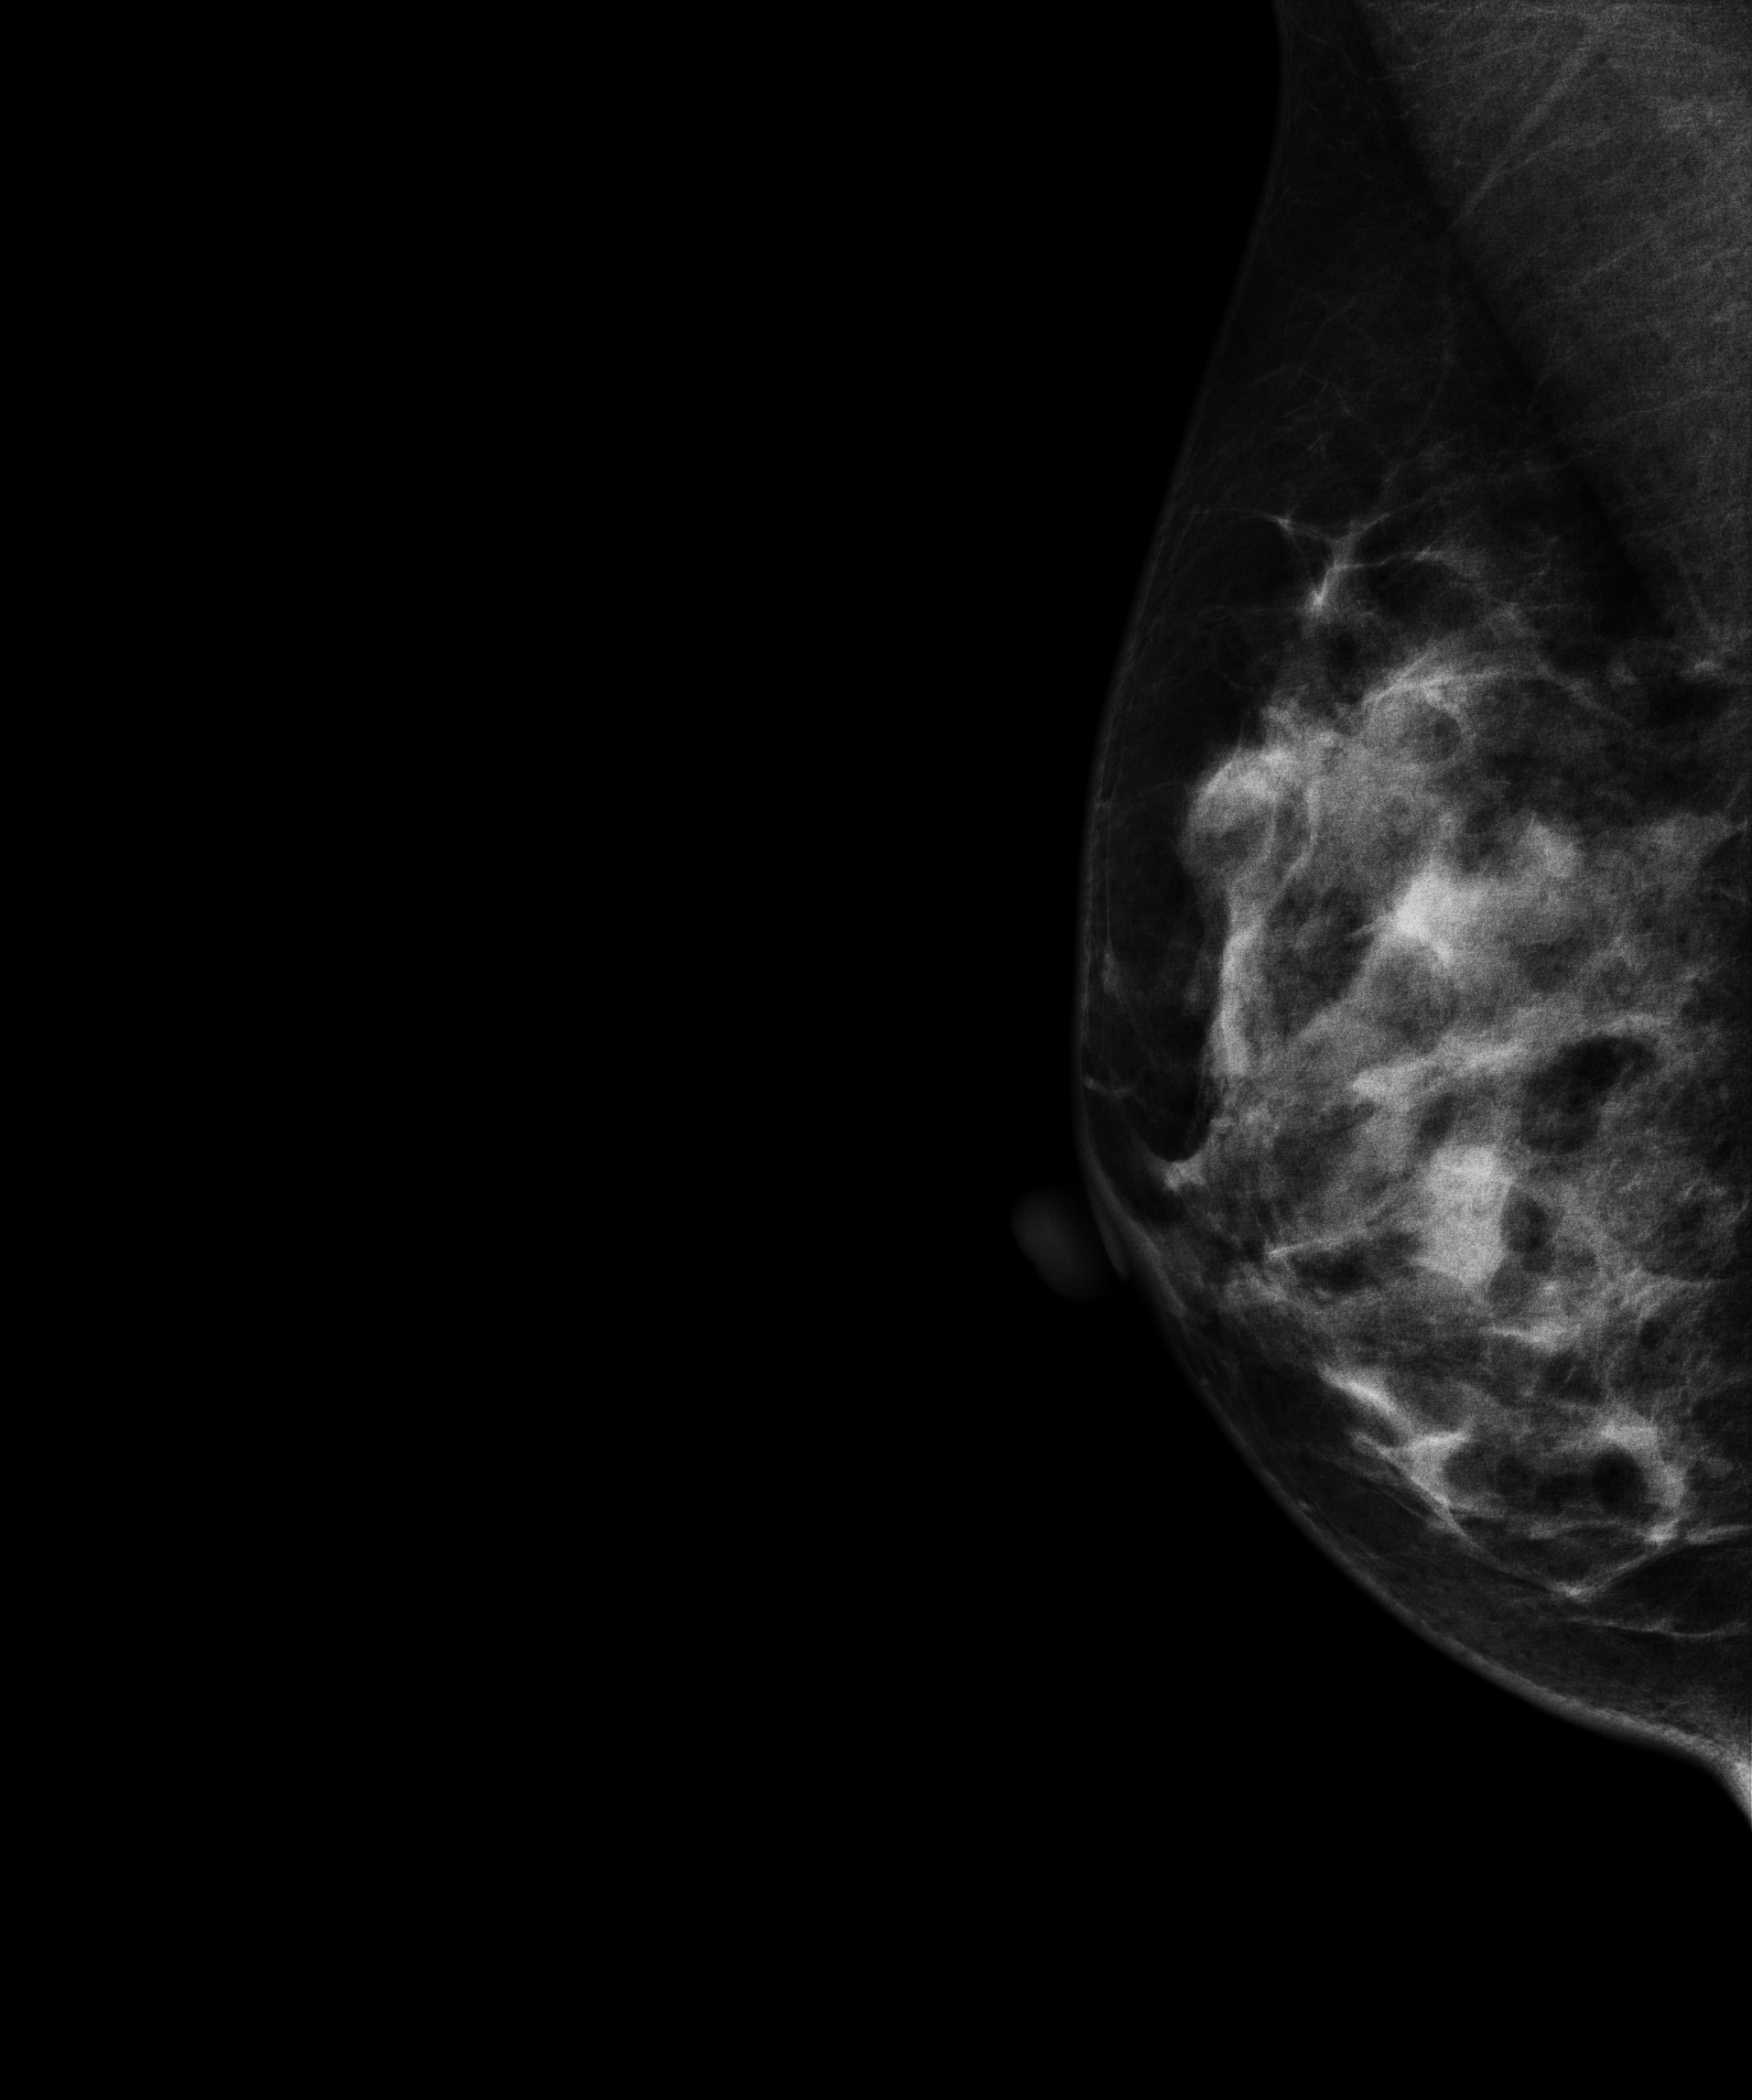
Mammogram — right MLO. 50-year-old patient.
Contralateral breast — no documented abnormality on this side.